Digital mammography. Left breast, CC projection. Patient age 47.
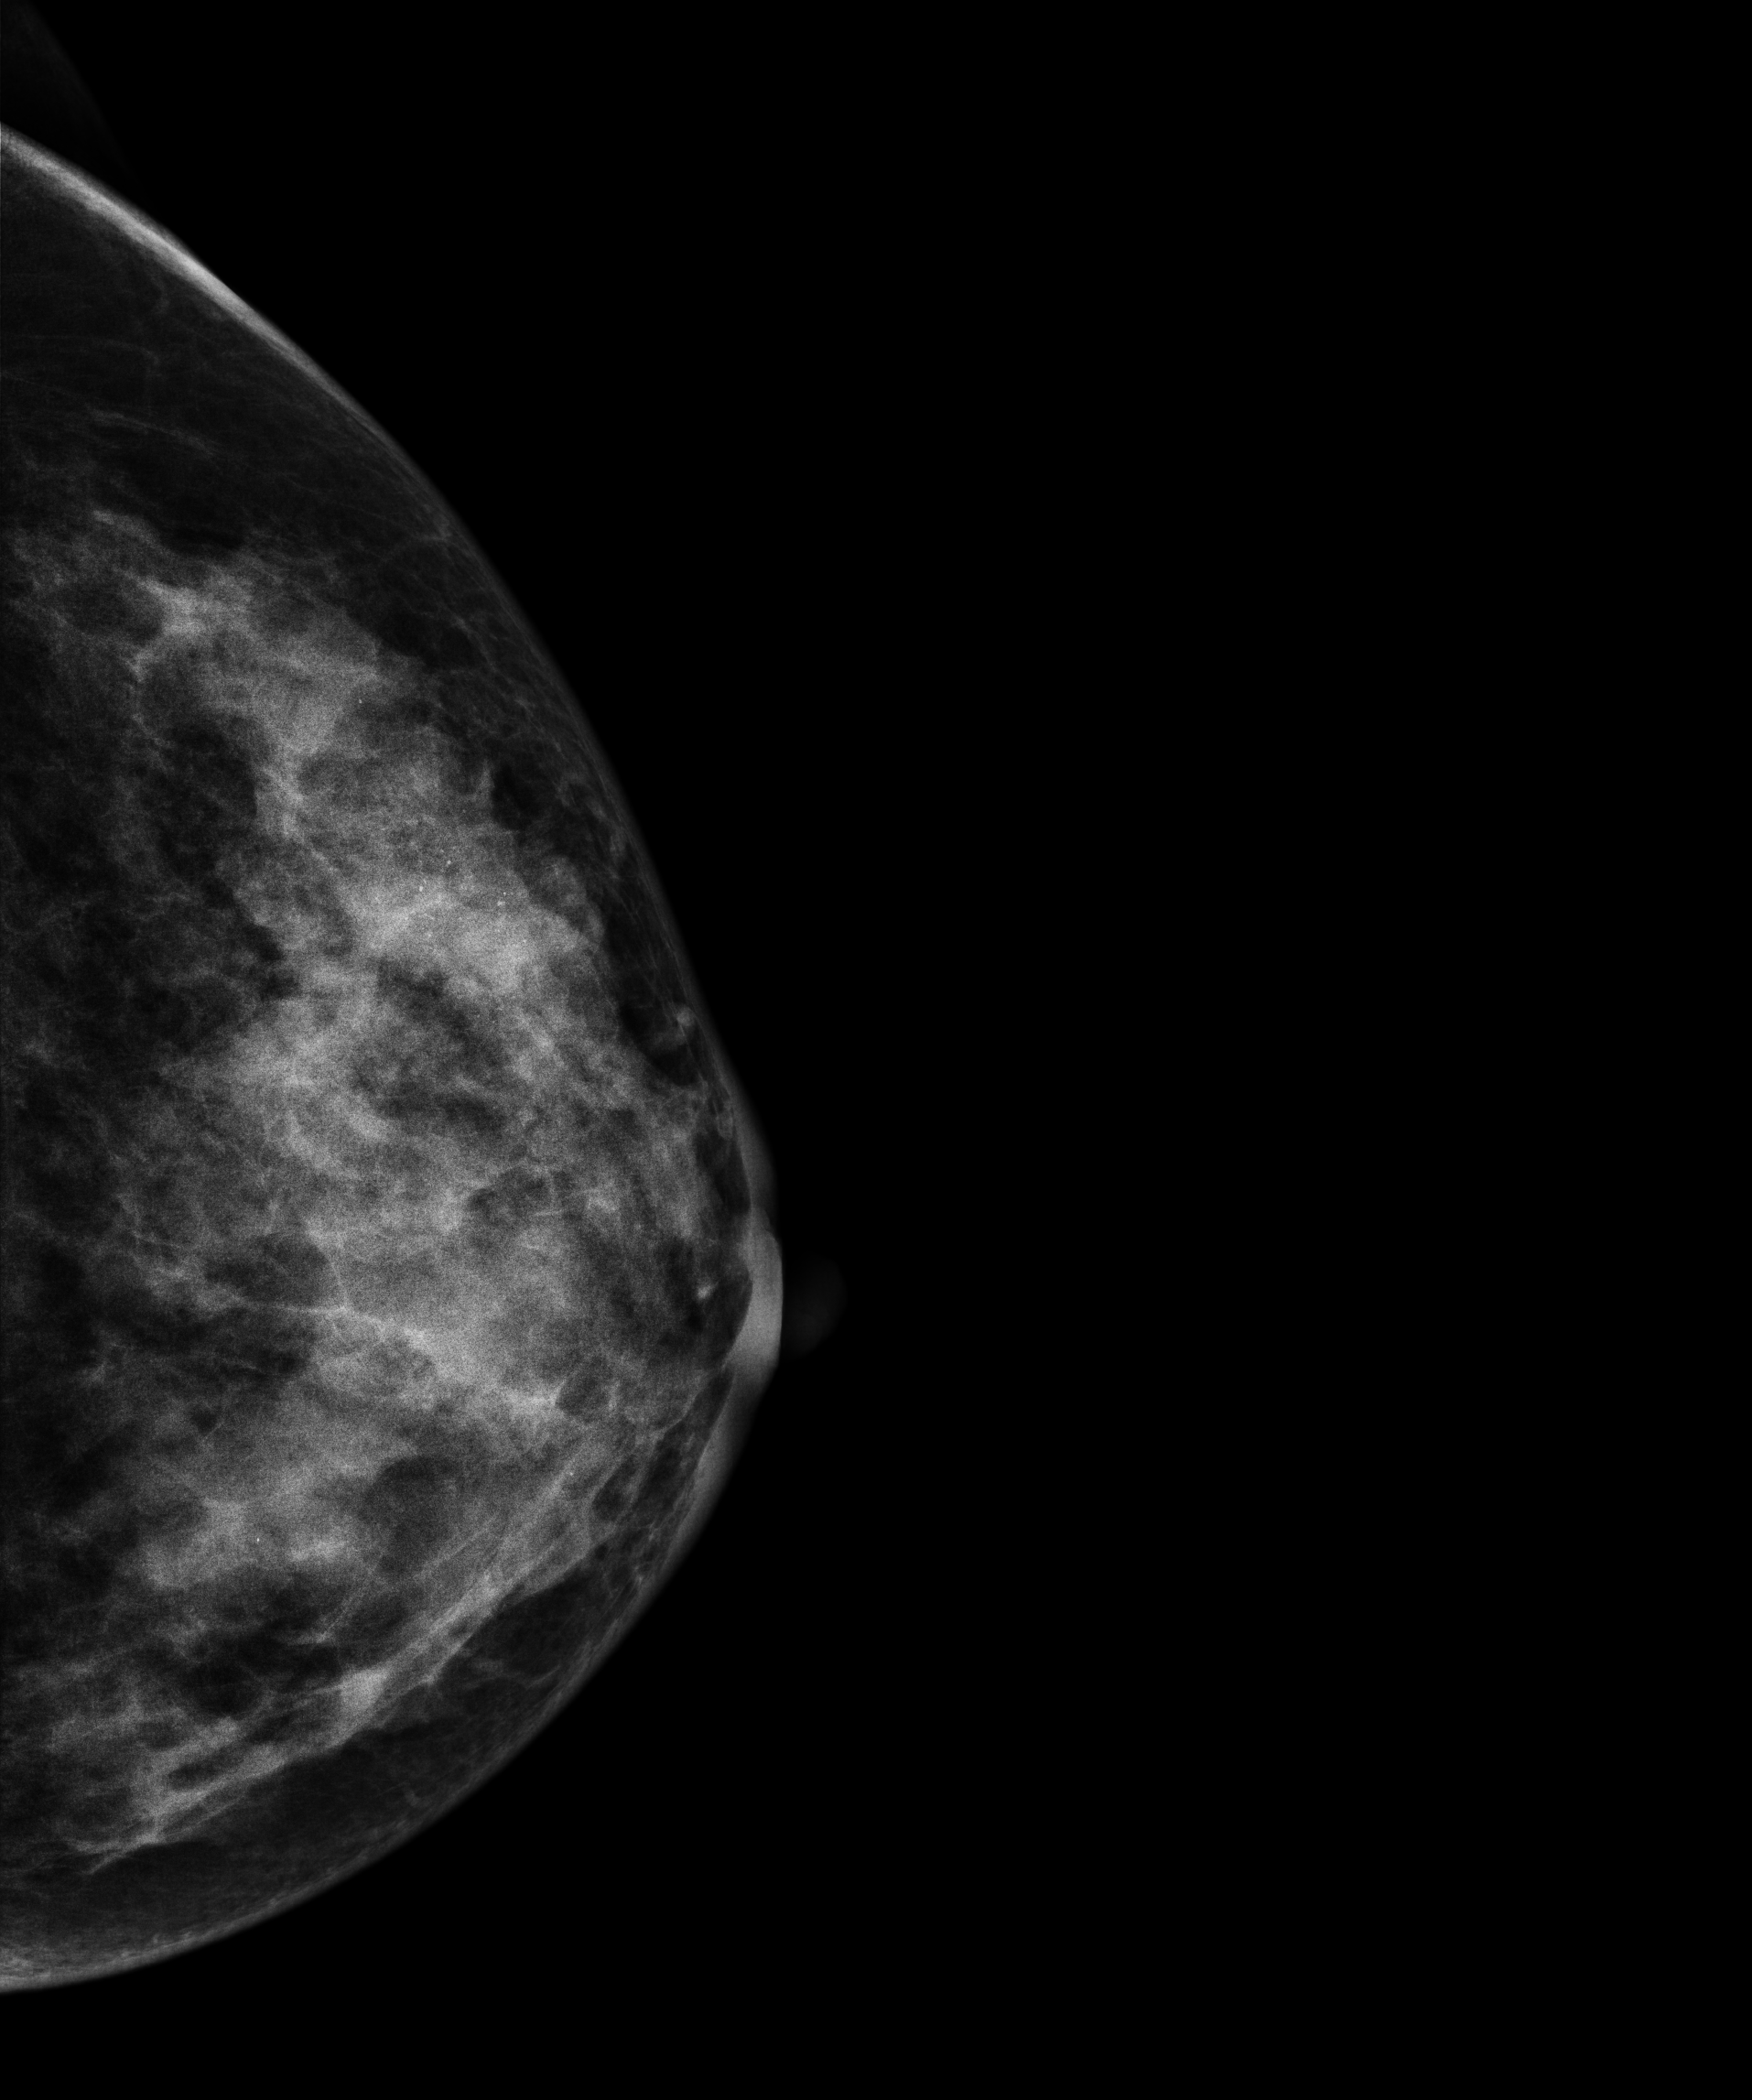
This breast has calcifications, biopsy-confirmed malignant.